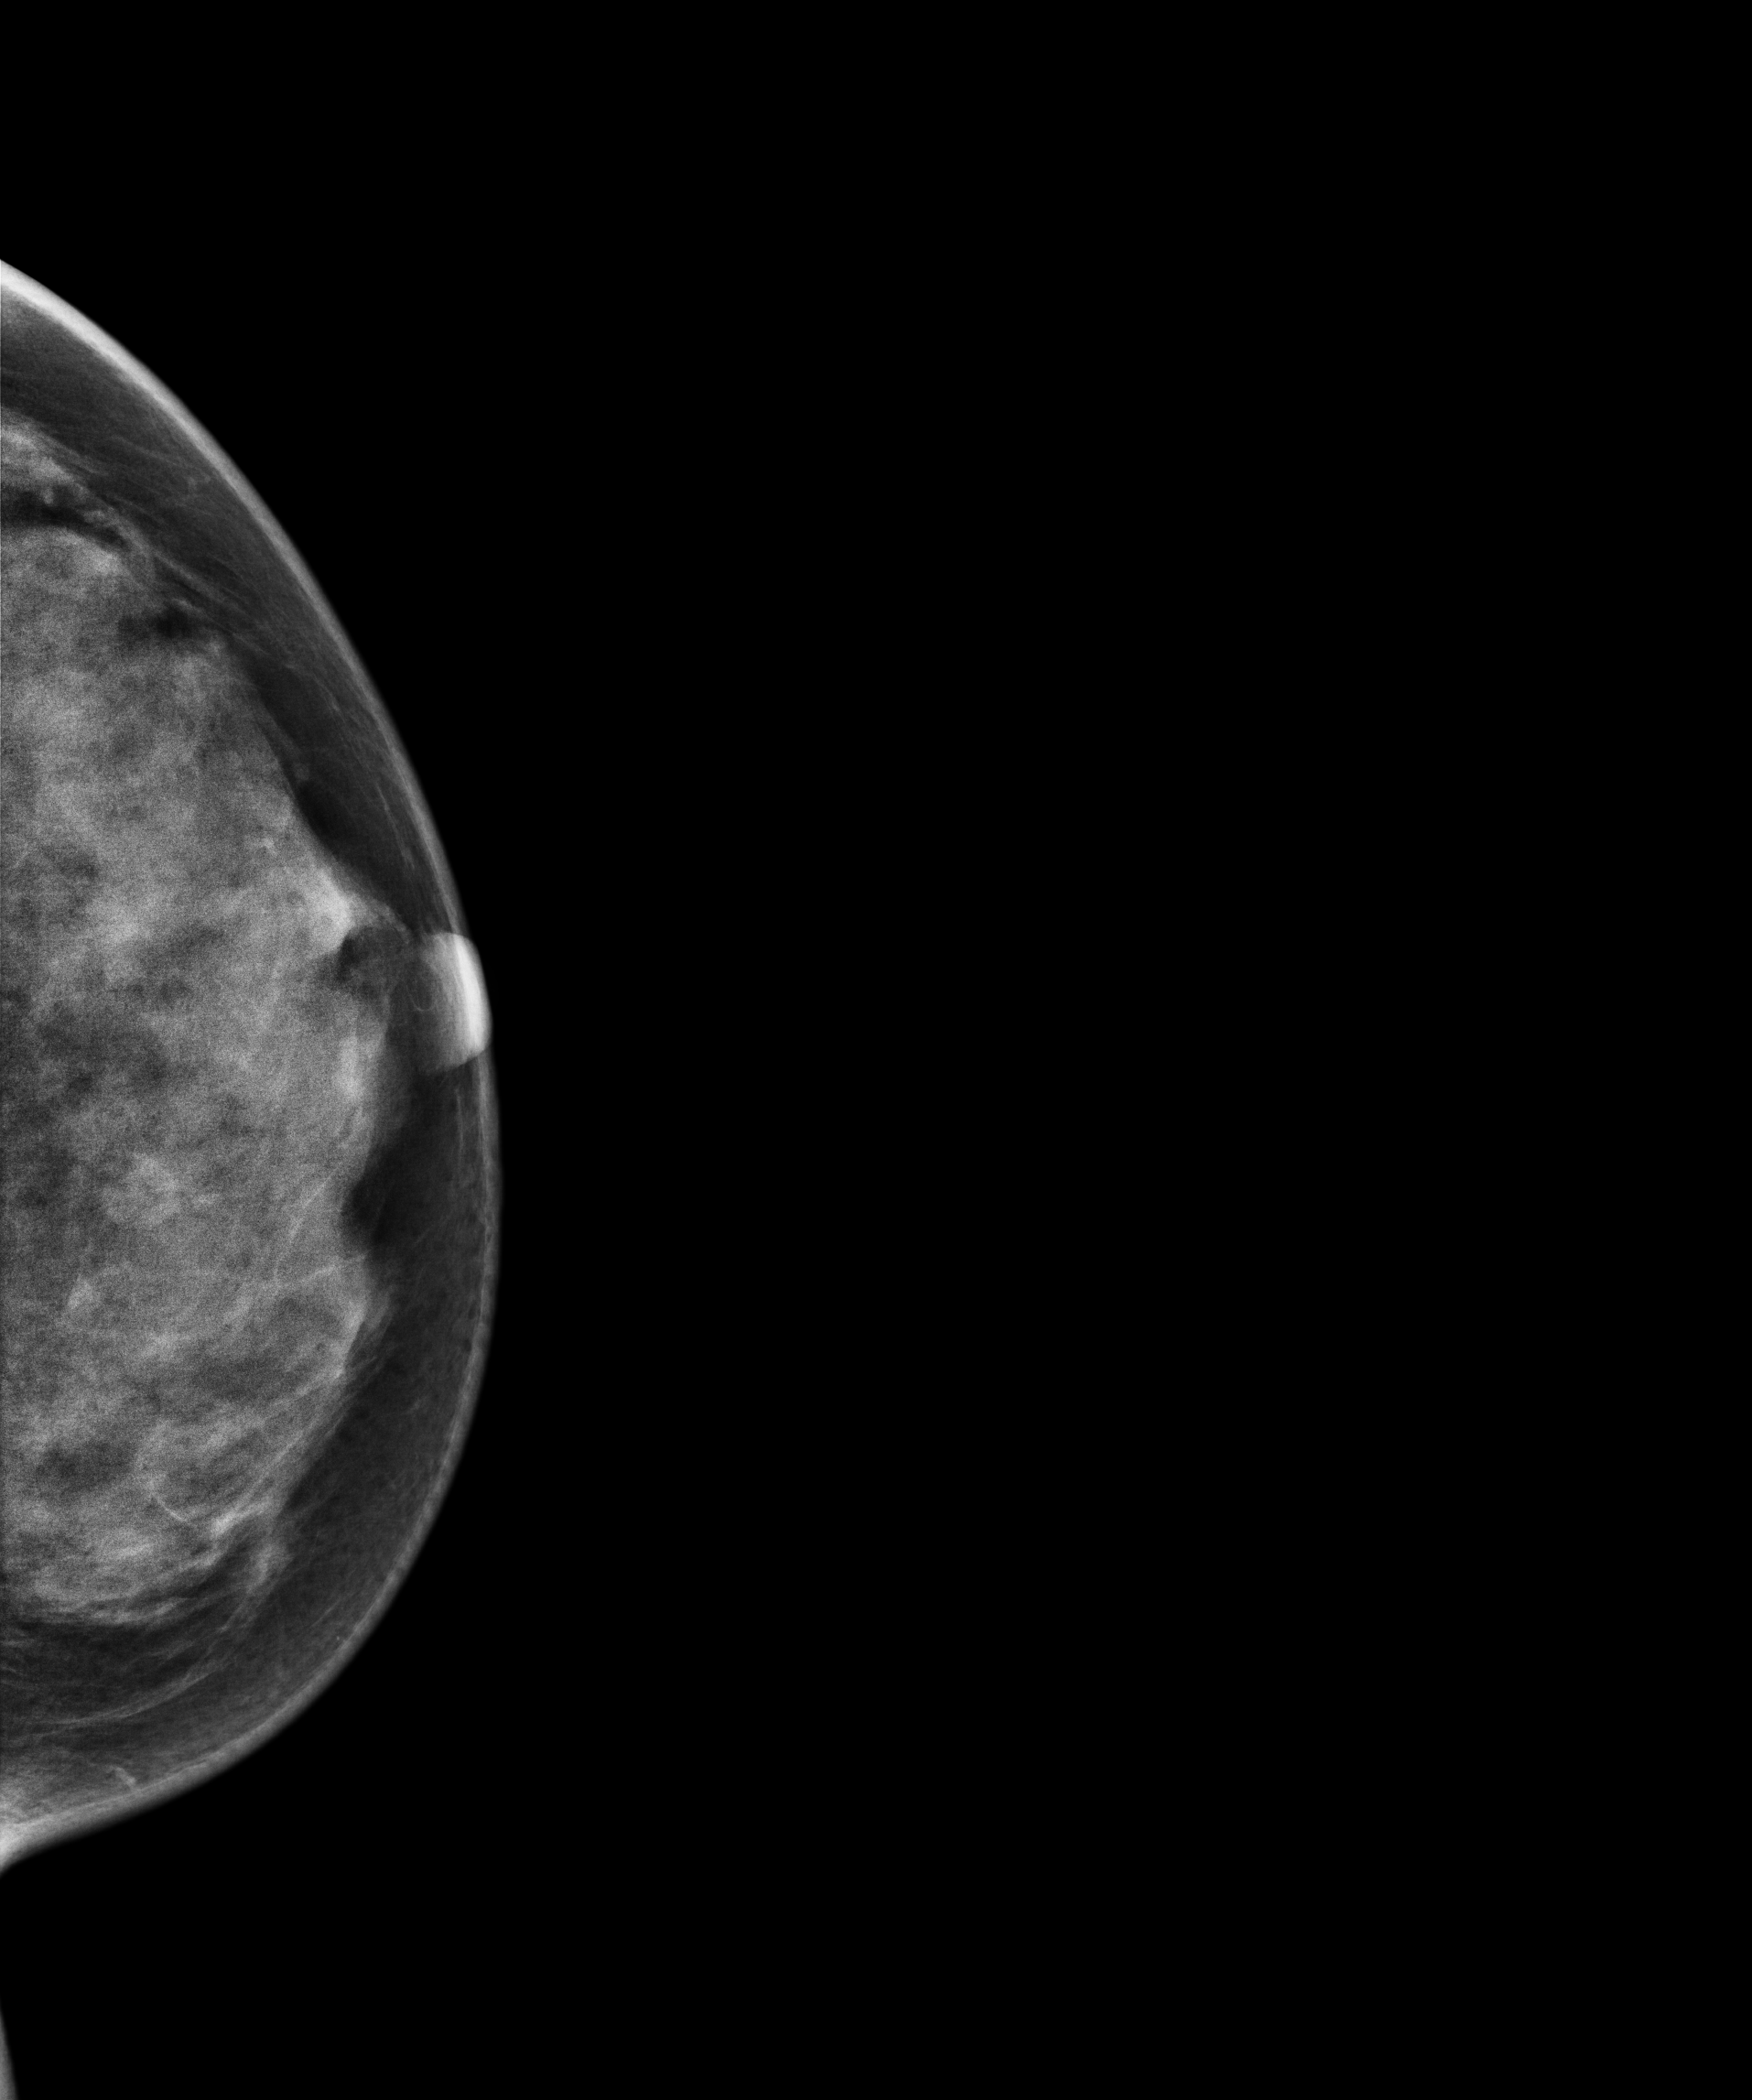
Mammogram, left breast, cranio-caudal view. Patient age 35.
Contralateral breast — no documented abnormality on this side.